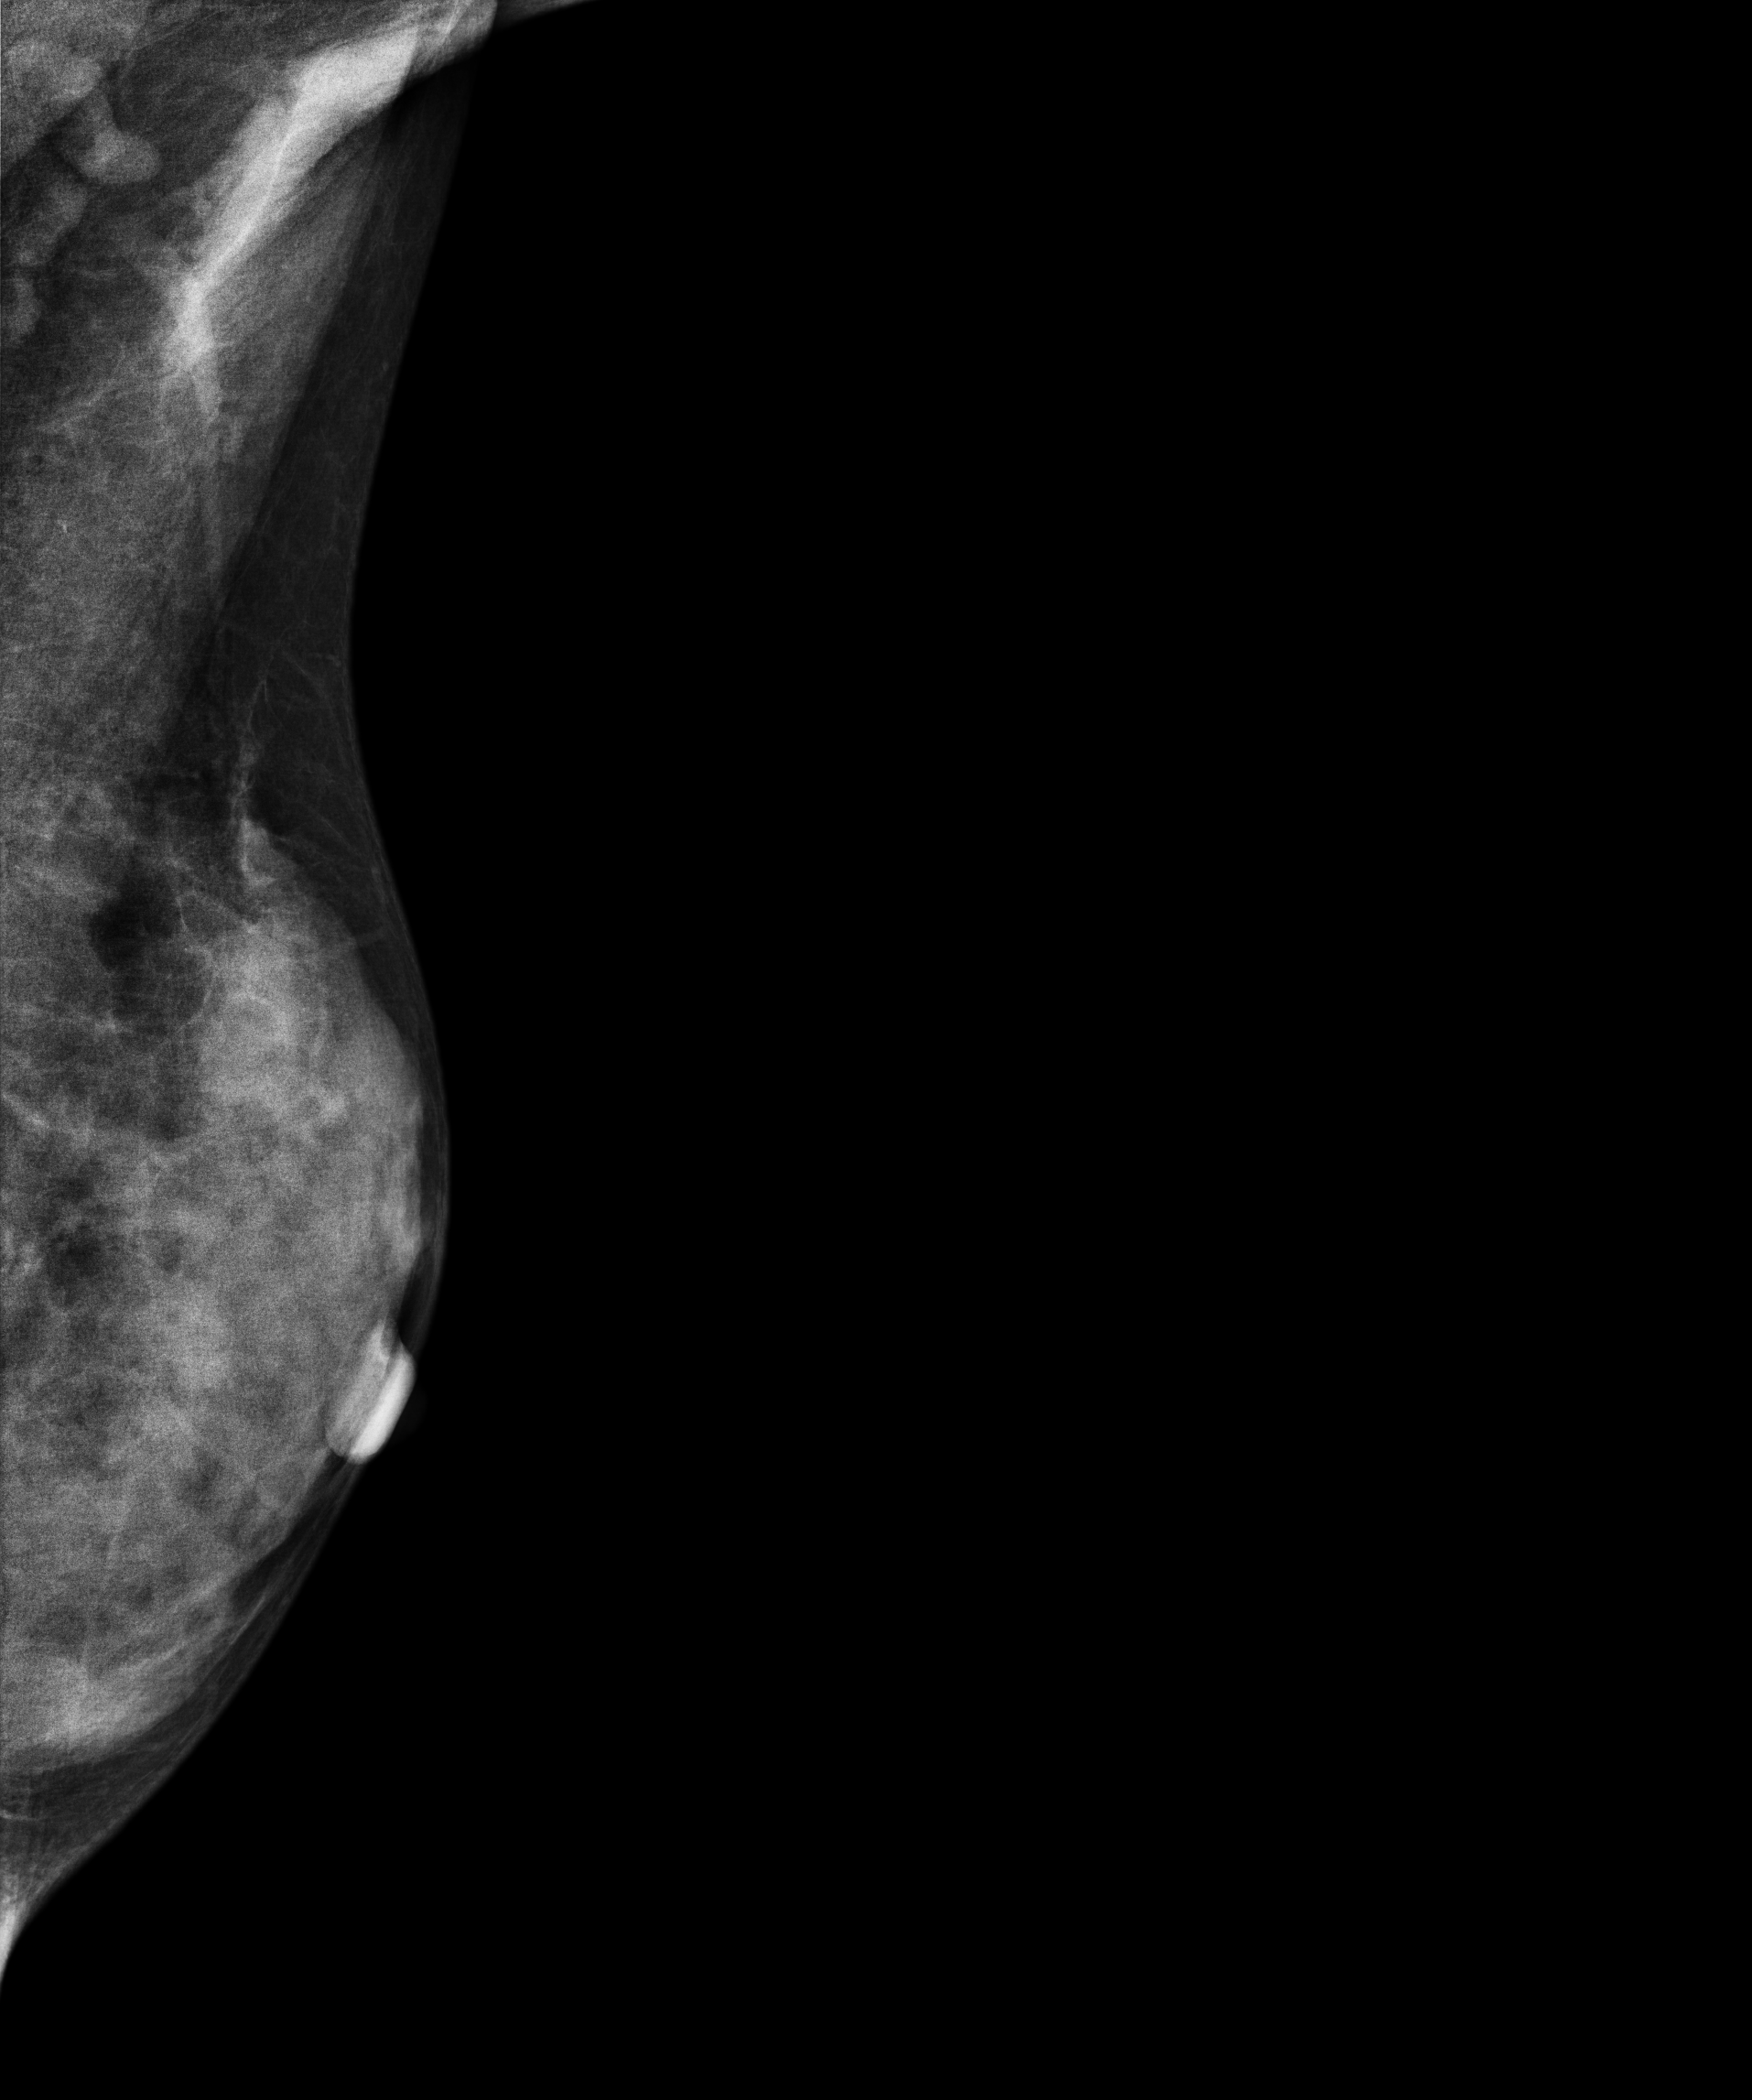
Mammogram, left breast, medio-lateral oblique view. Patient age 35.
Contralateral breast — no documented abnormality on this side.